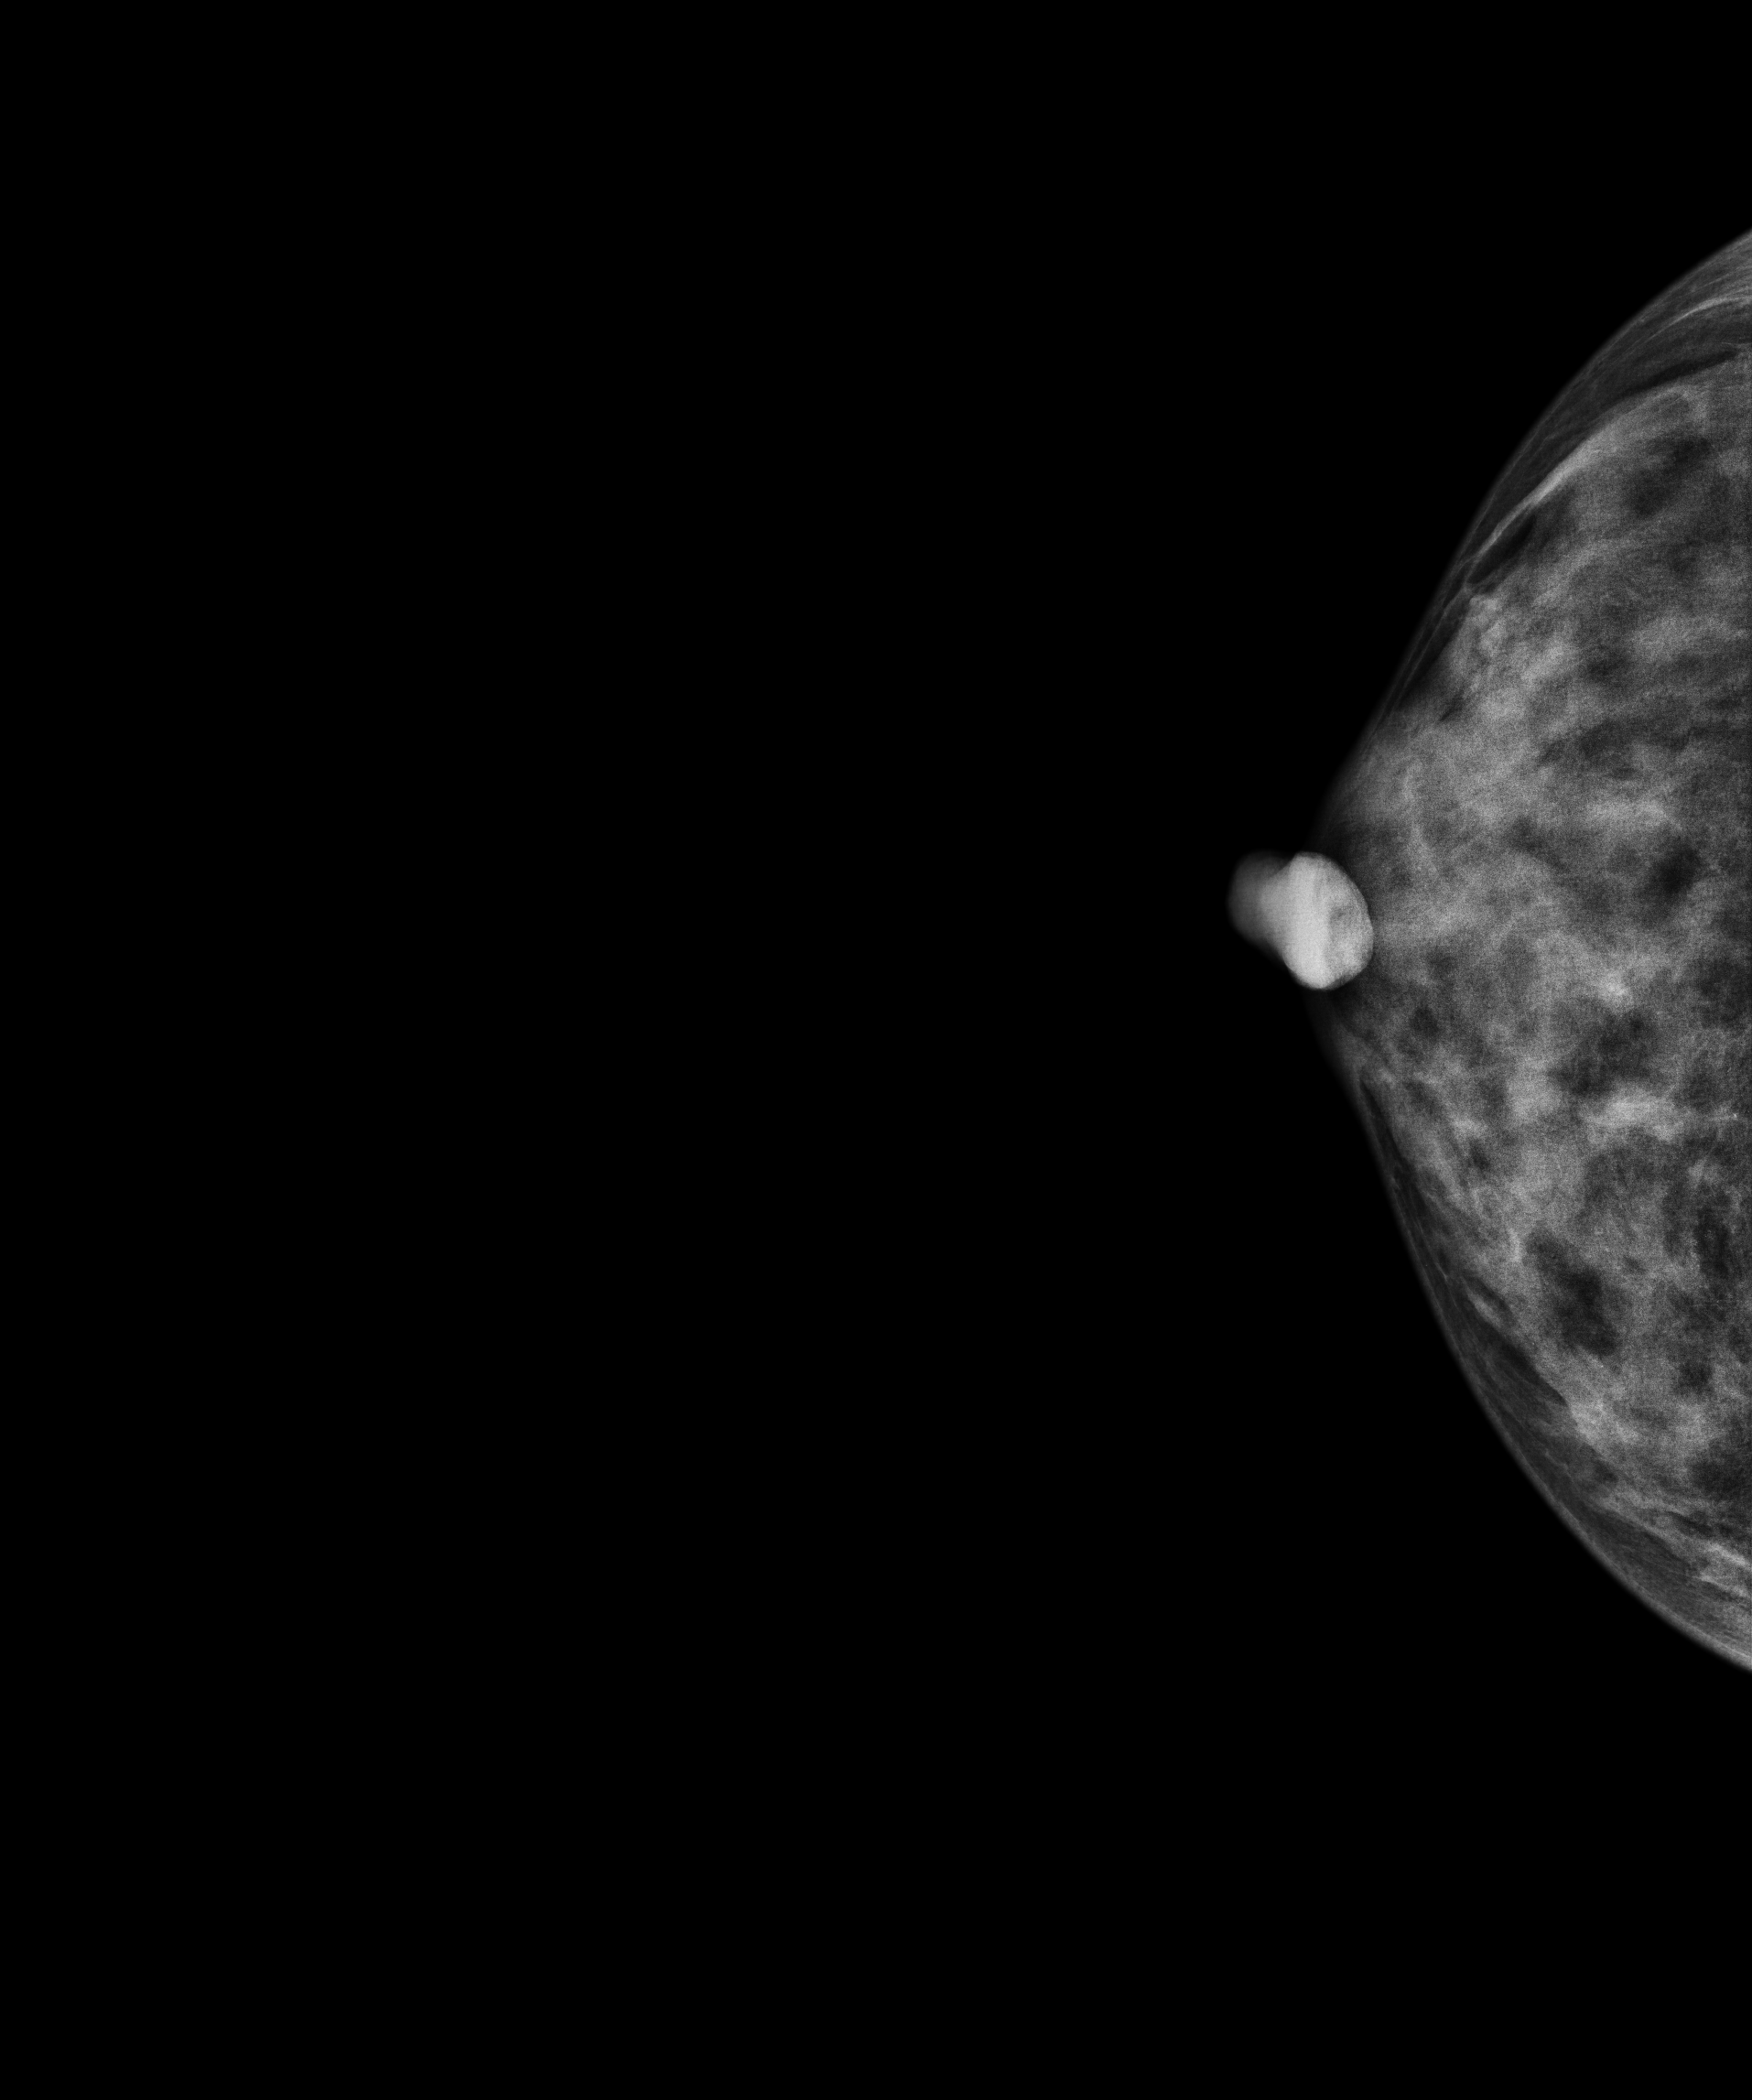
Mammogram — right CC. 43-year-old patient.
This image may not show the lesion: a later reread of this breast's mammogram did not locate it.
This breast has a mass and calcifications, biopsy-confirmed malignant.